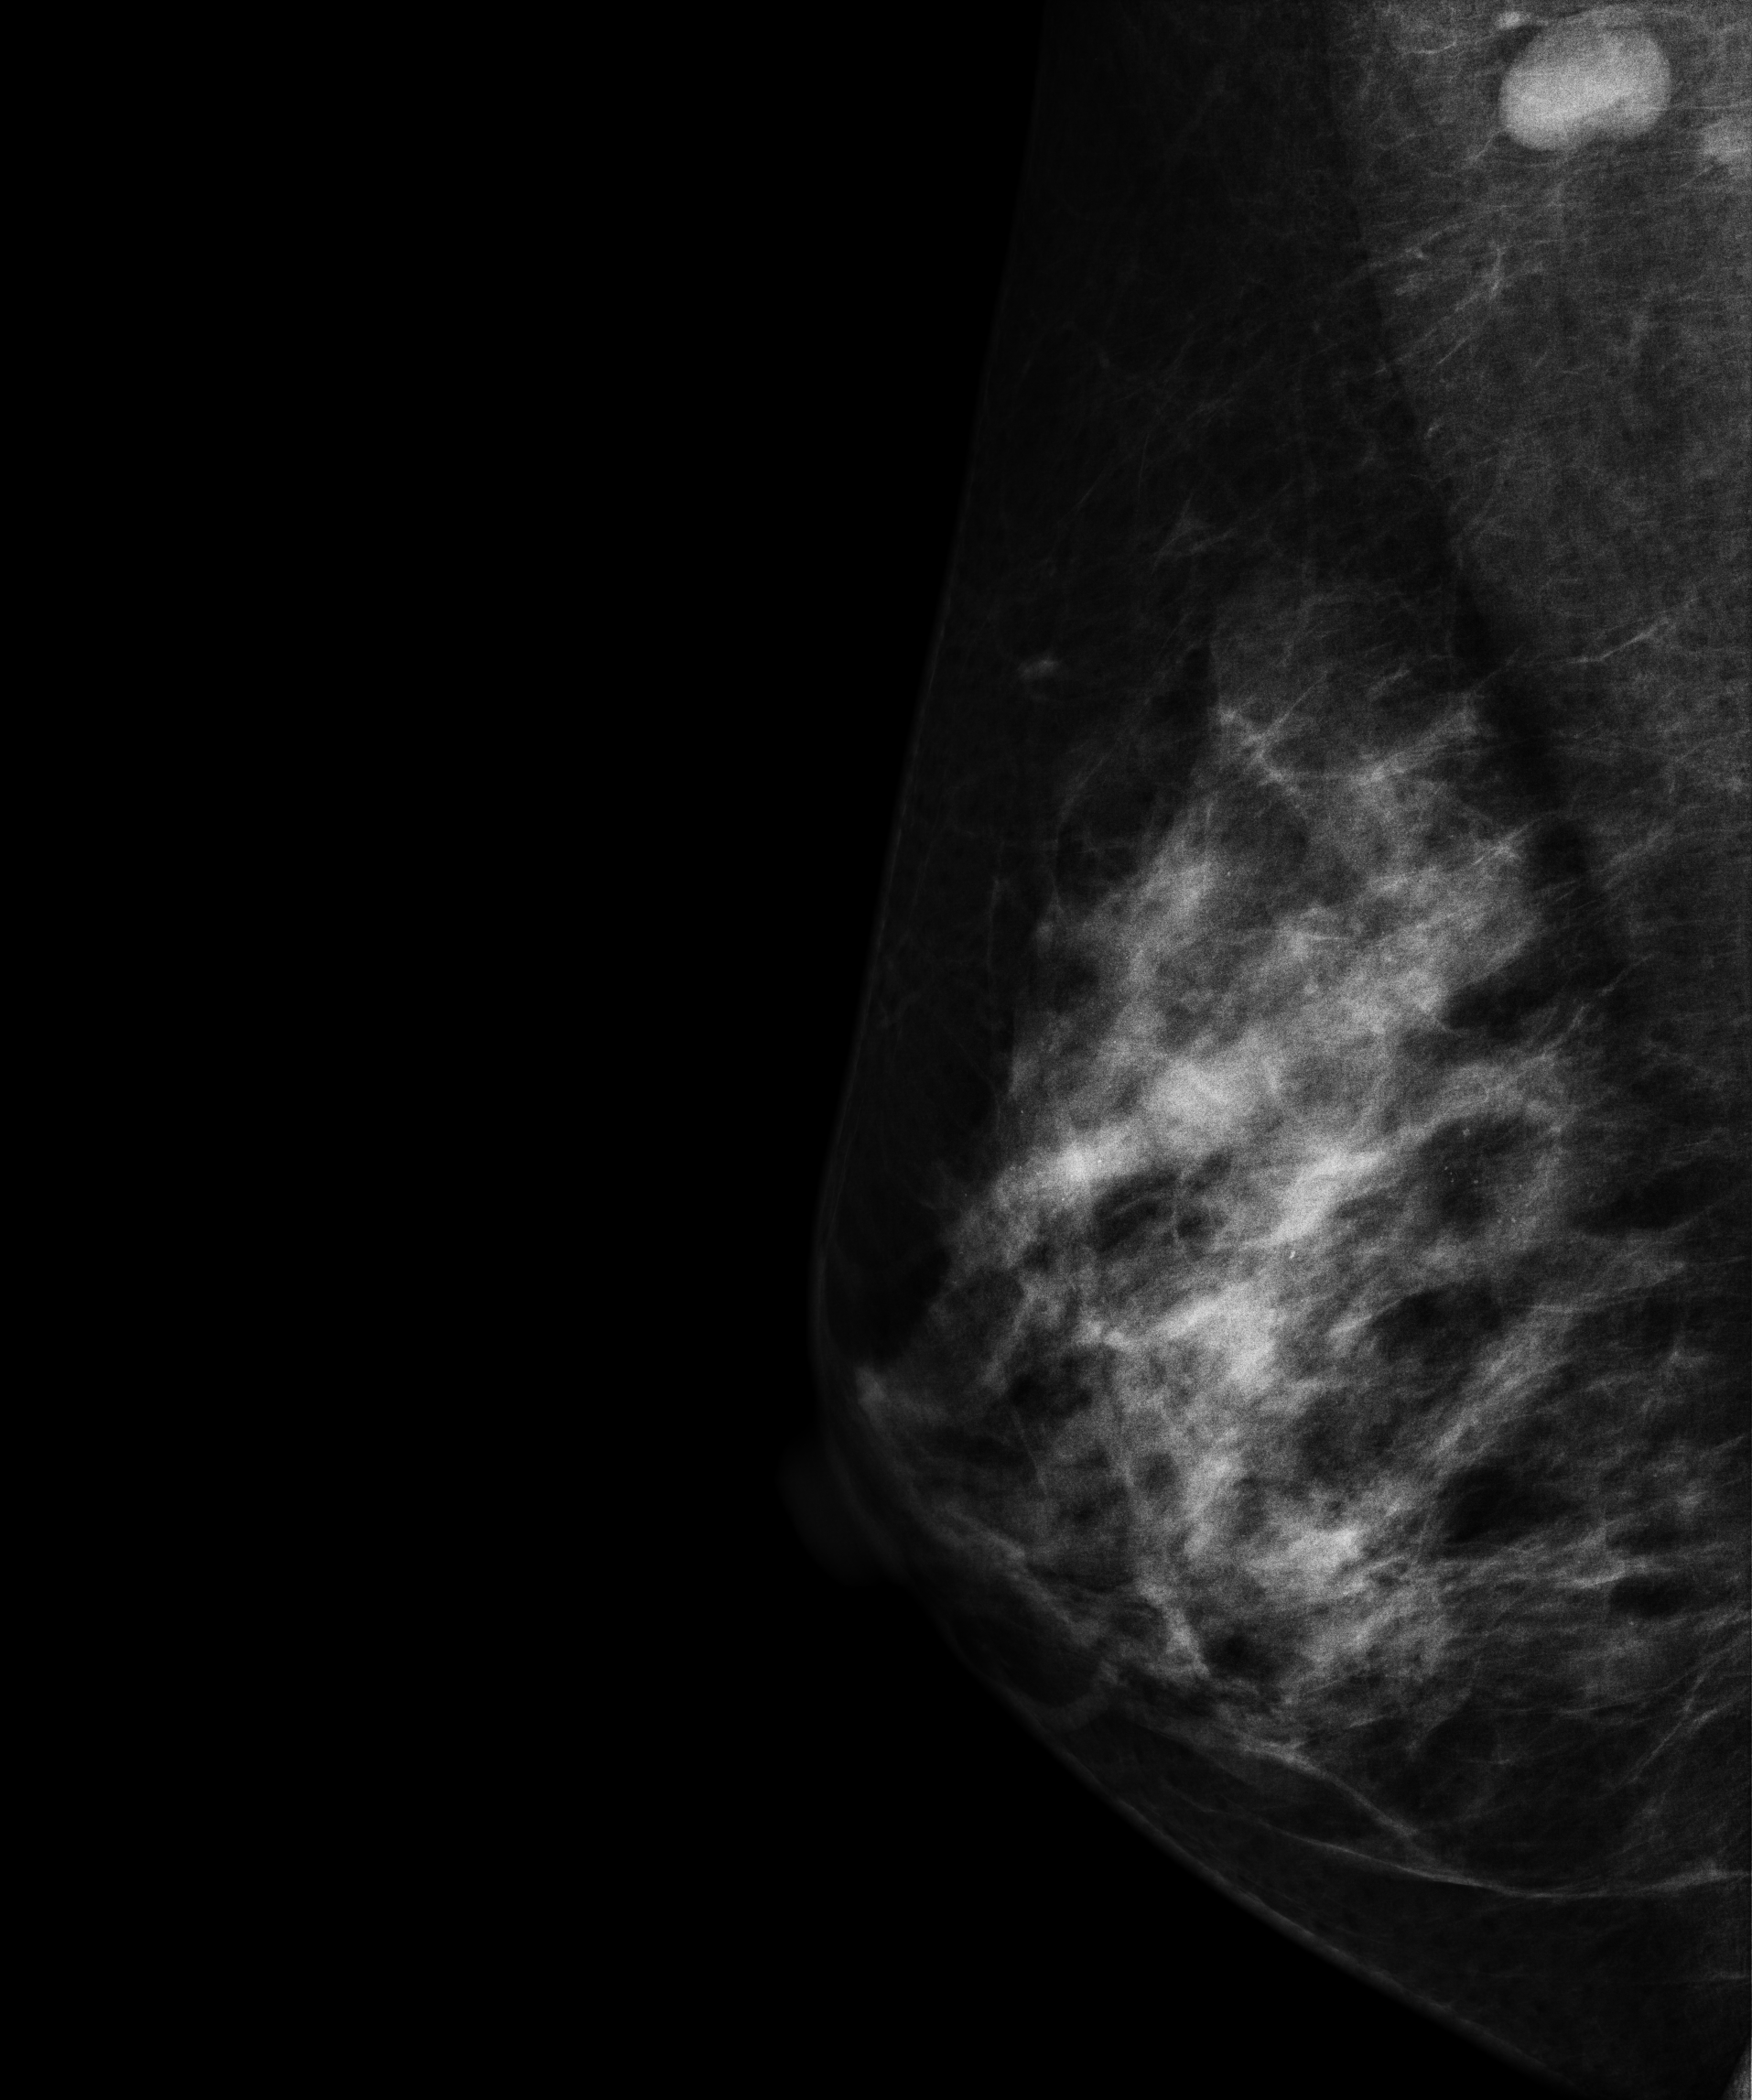
Right-breast mammogram, MLO. Patient age 41.
This breast has a mass and calcifications, histologically confirmed malignant.